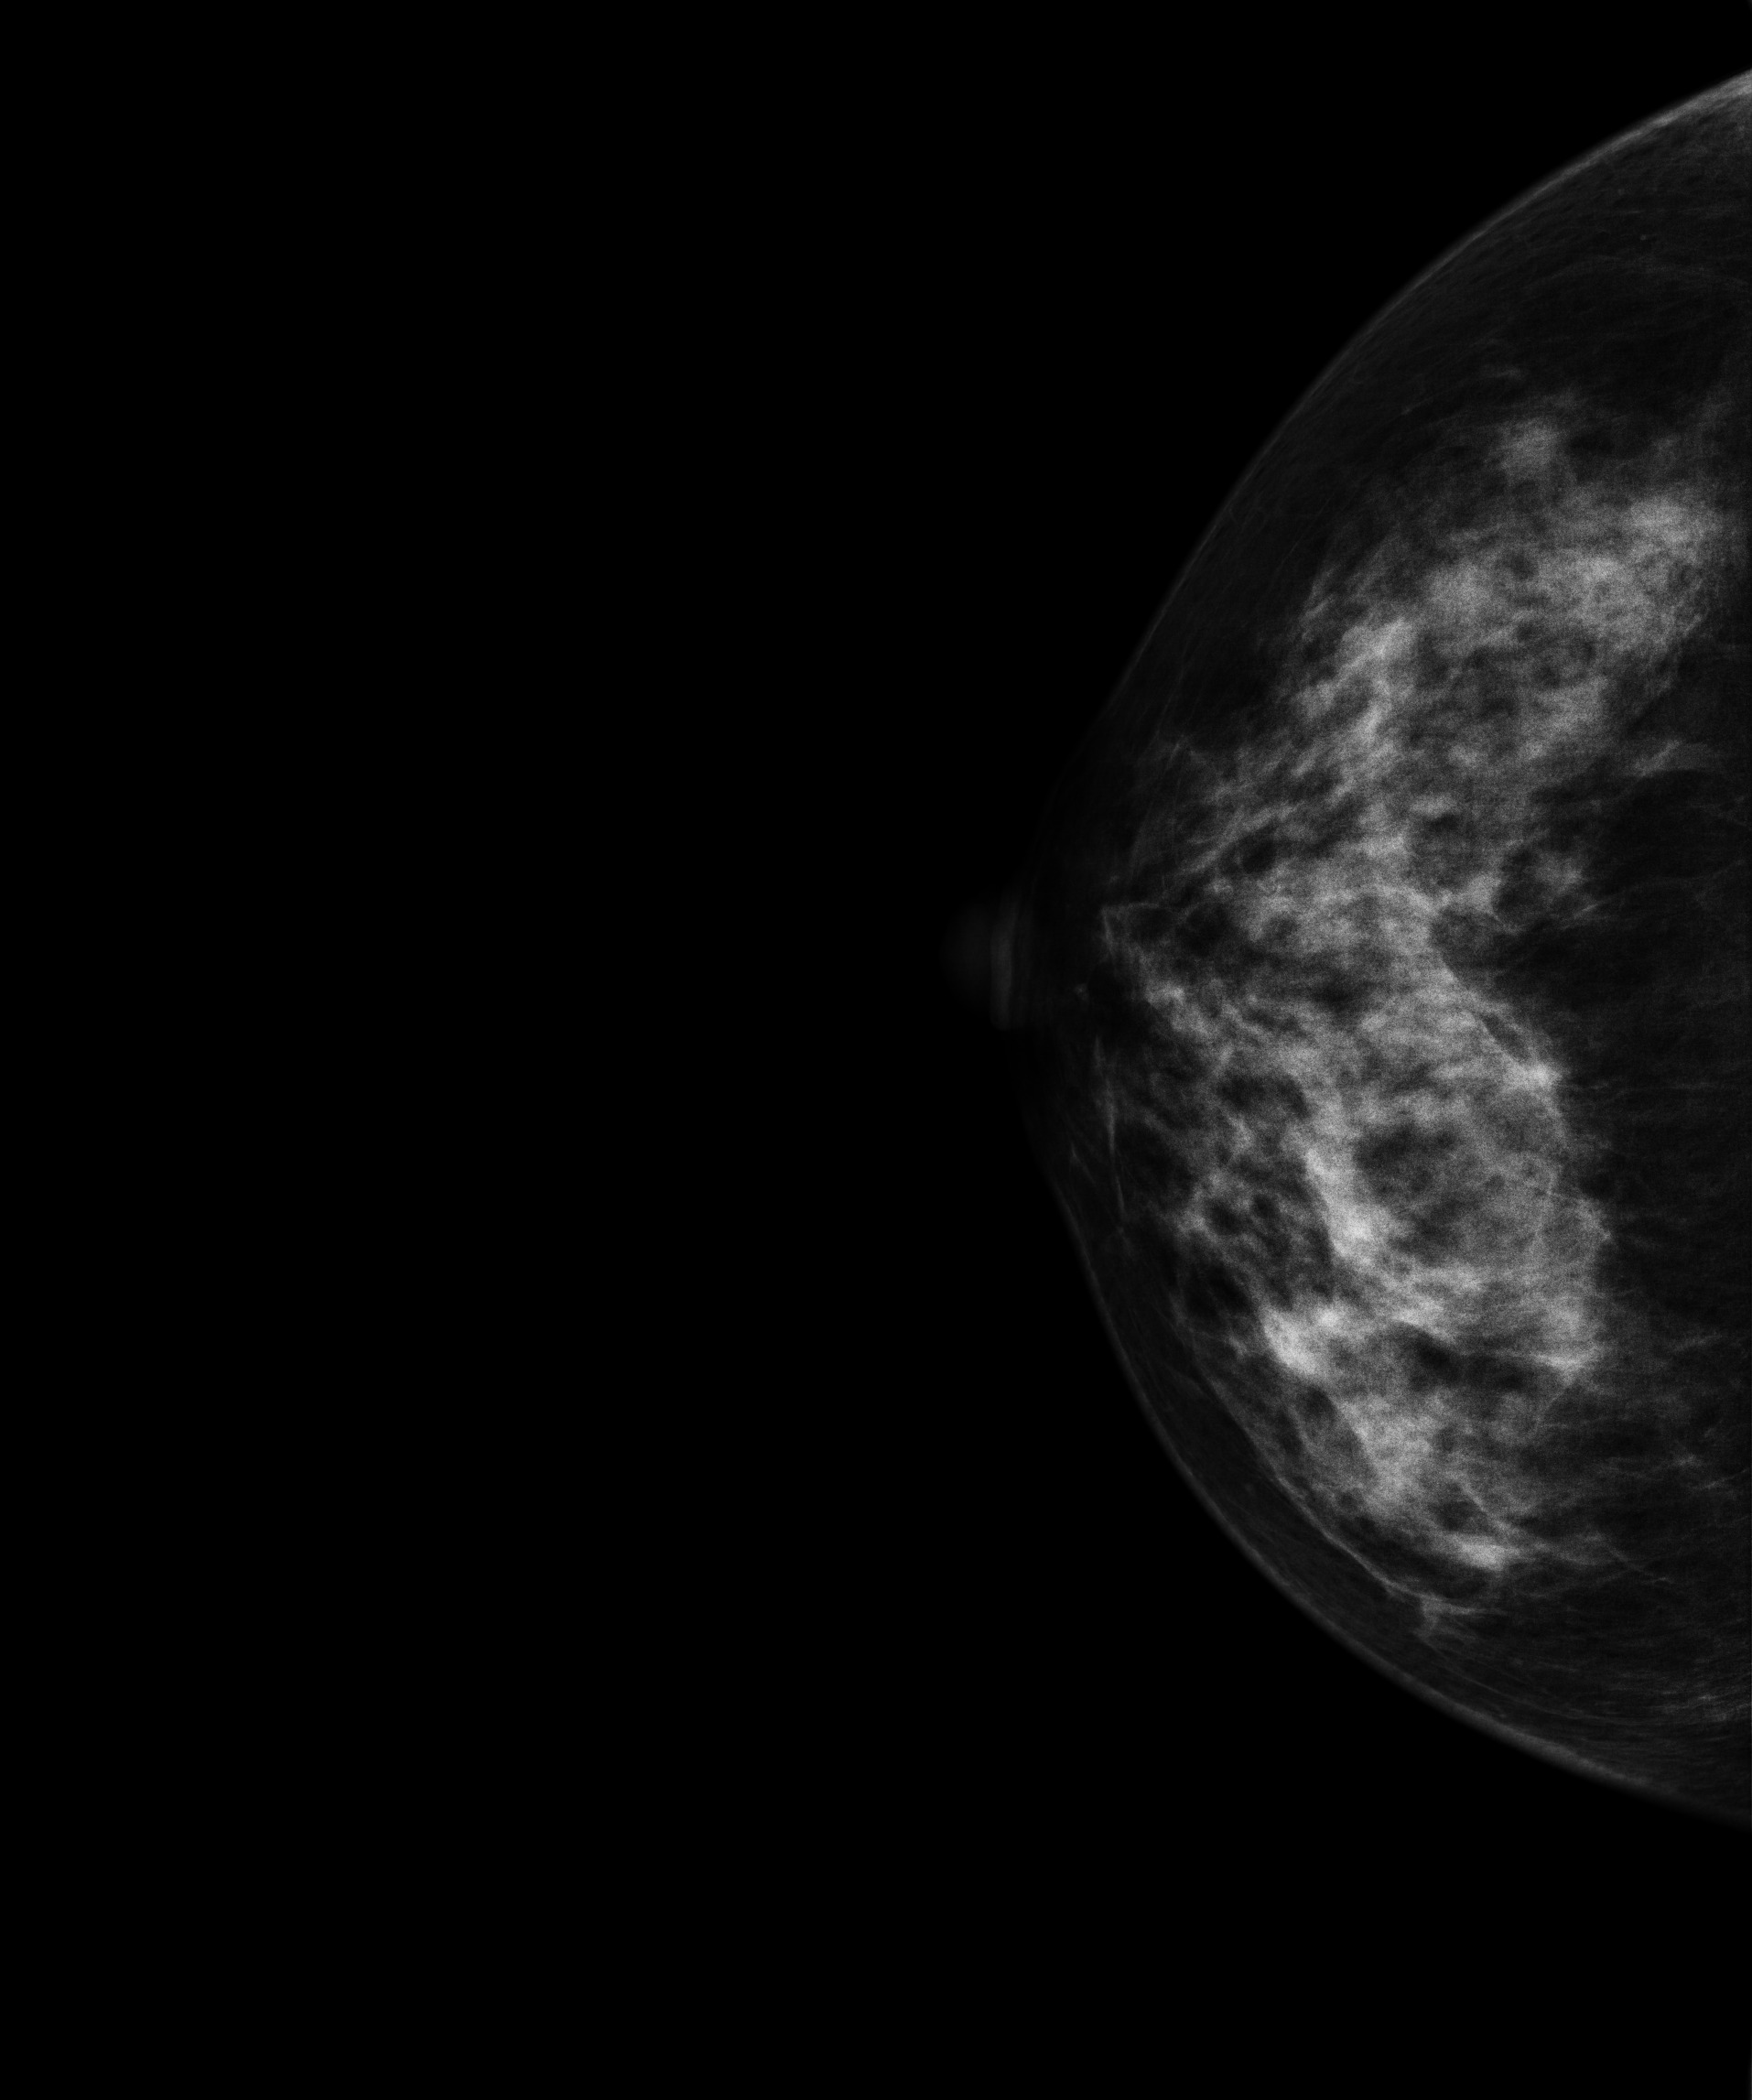
Cranio-caudal mammogram of the right breast. 38 y/o patient.
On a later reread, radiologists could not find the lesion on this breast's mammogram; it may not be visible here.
This breast has a mass, histologically confirmed benign.